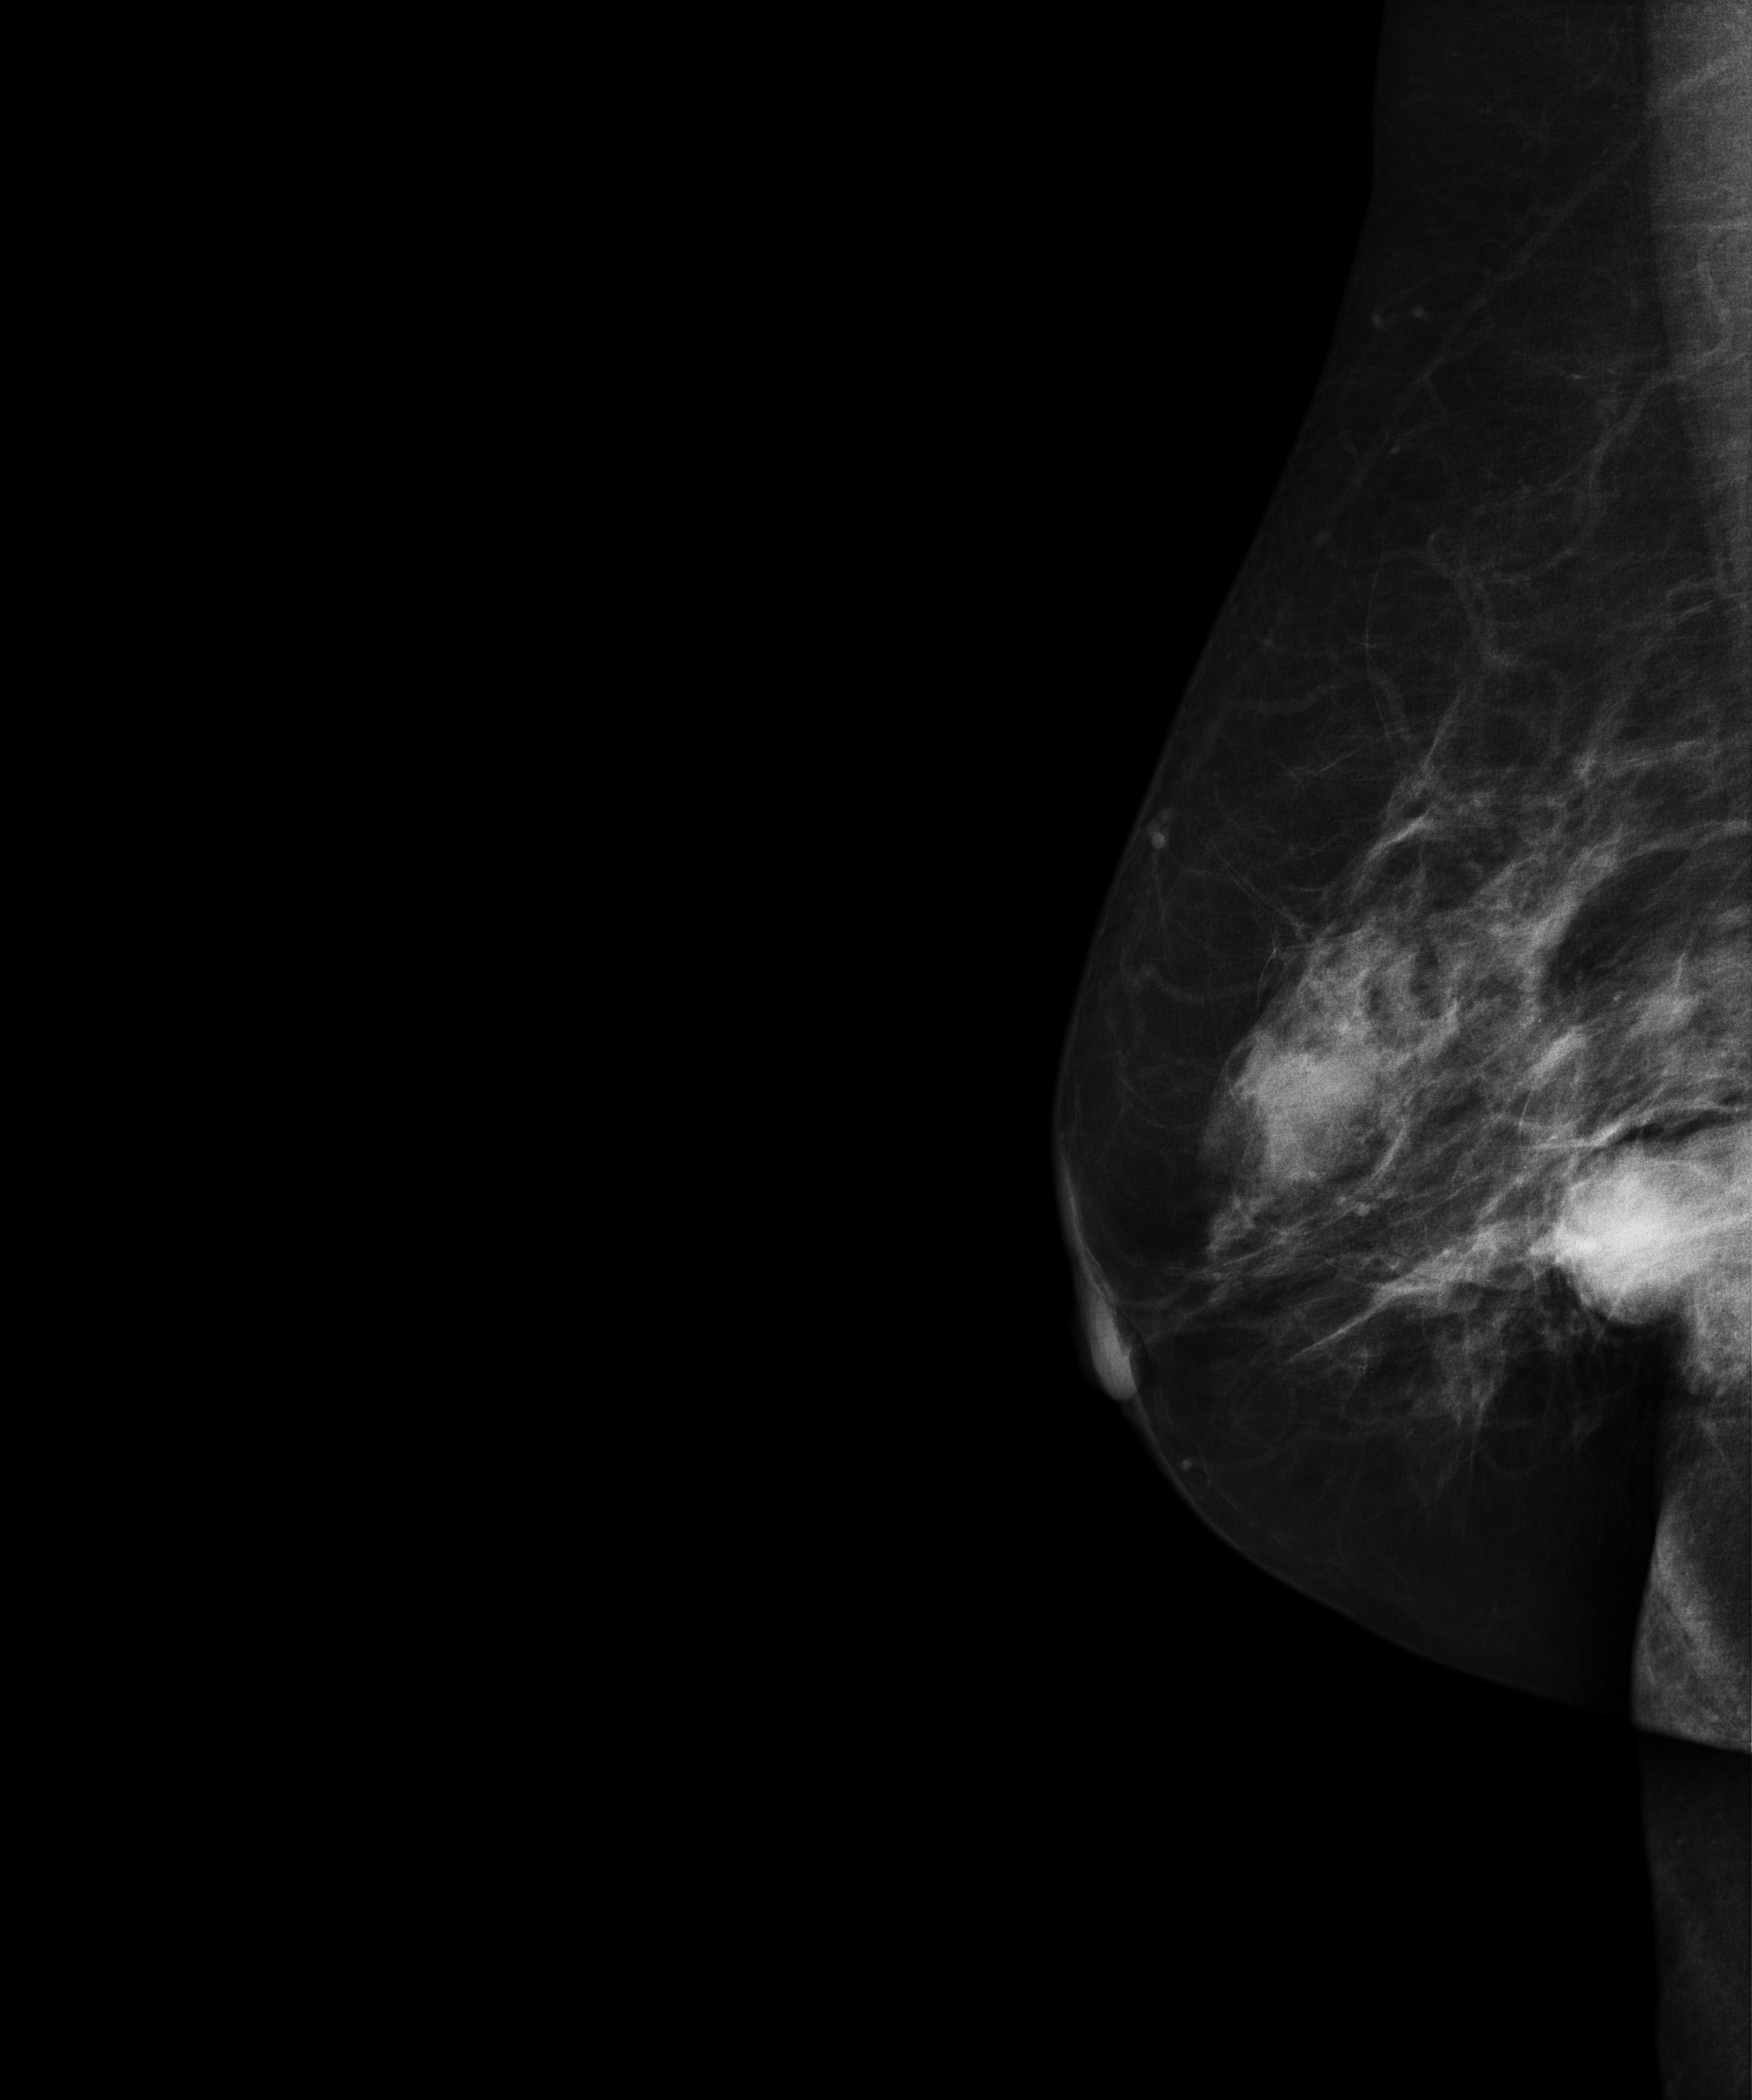
Mammogram, right breast, MLO view. 57-year-old patient.
This breast has a mass, biopsy-confirmed malignant.